Mammogram, right breast, medio-lateral oblique view. Patient age 46.
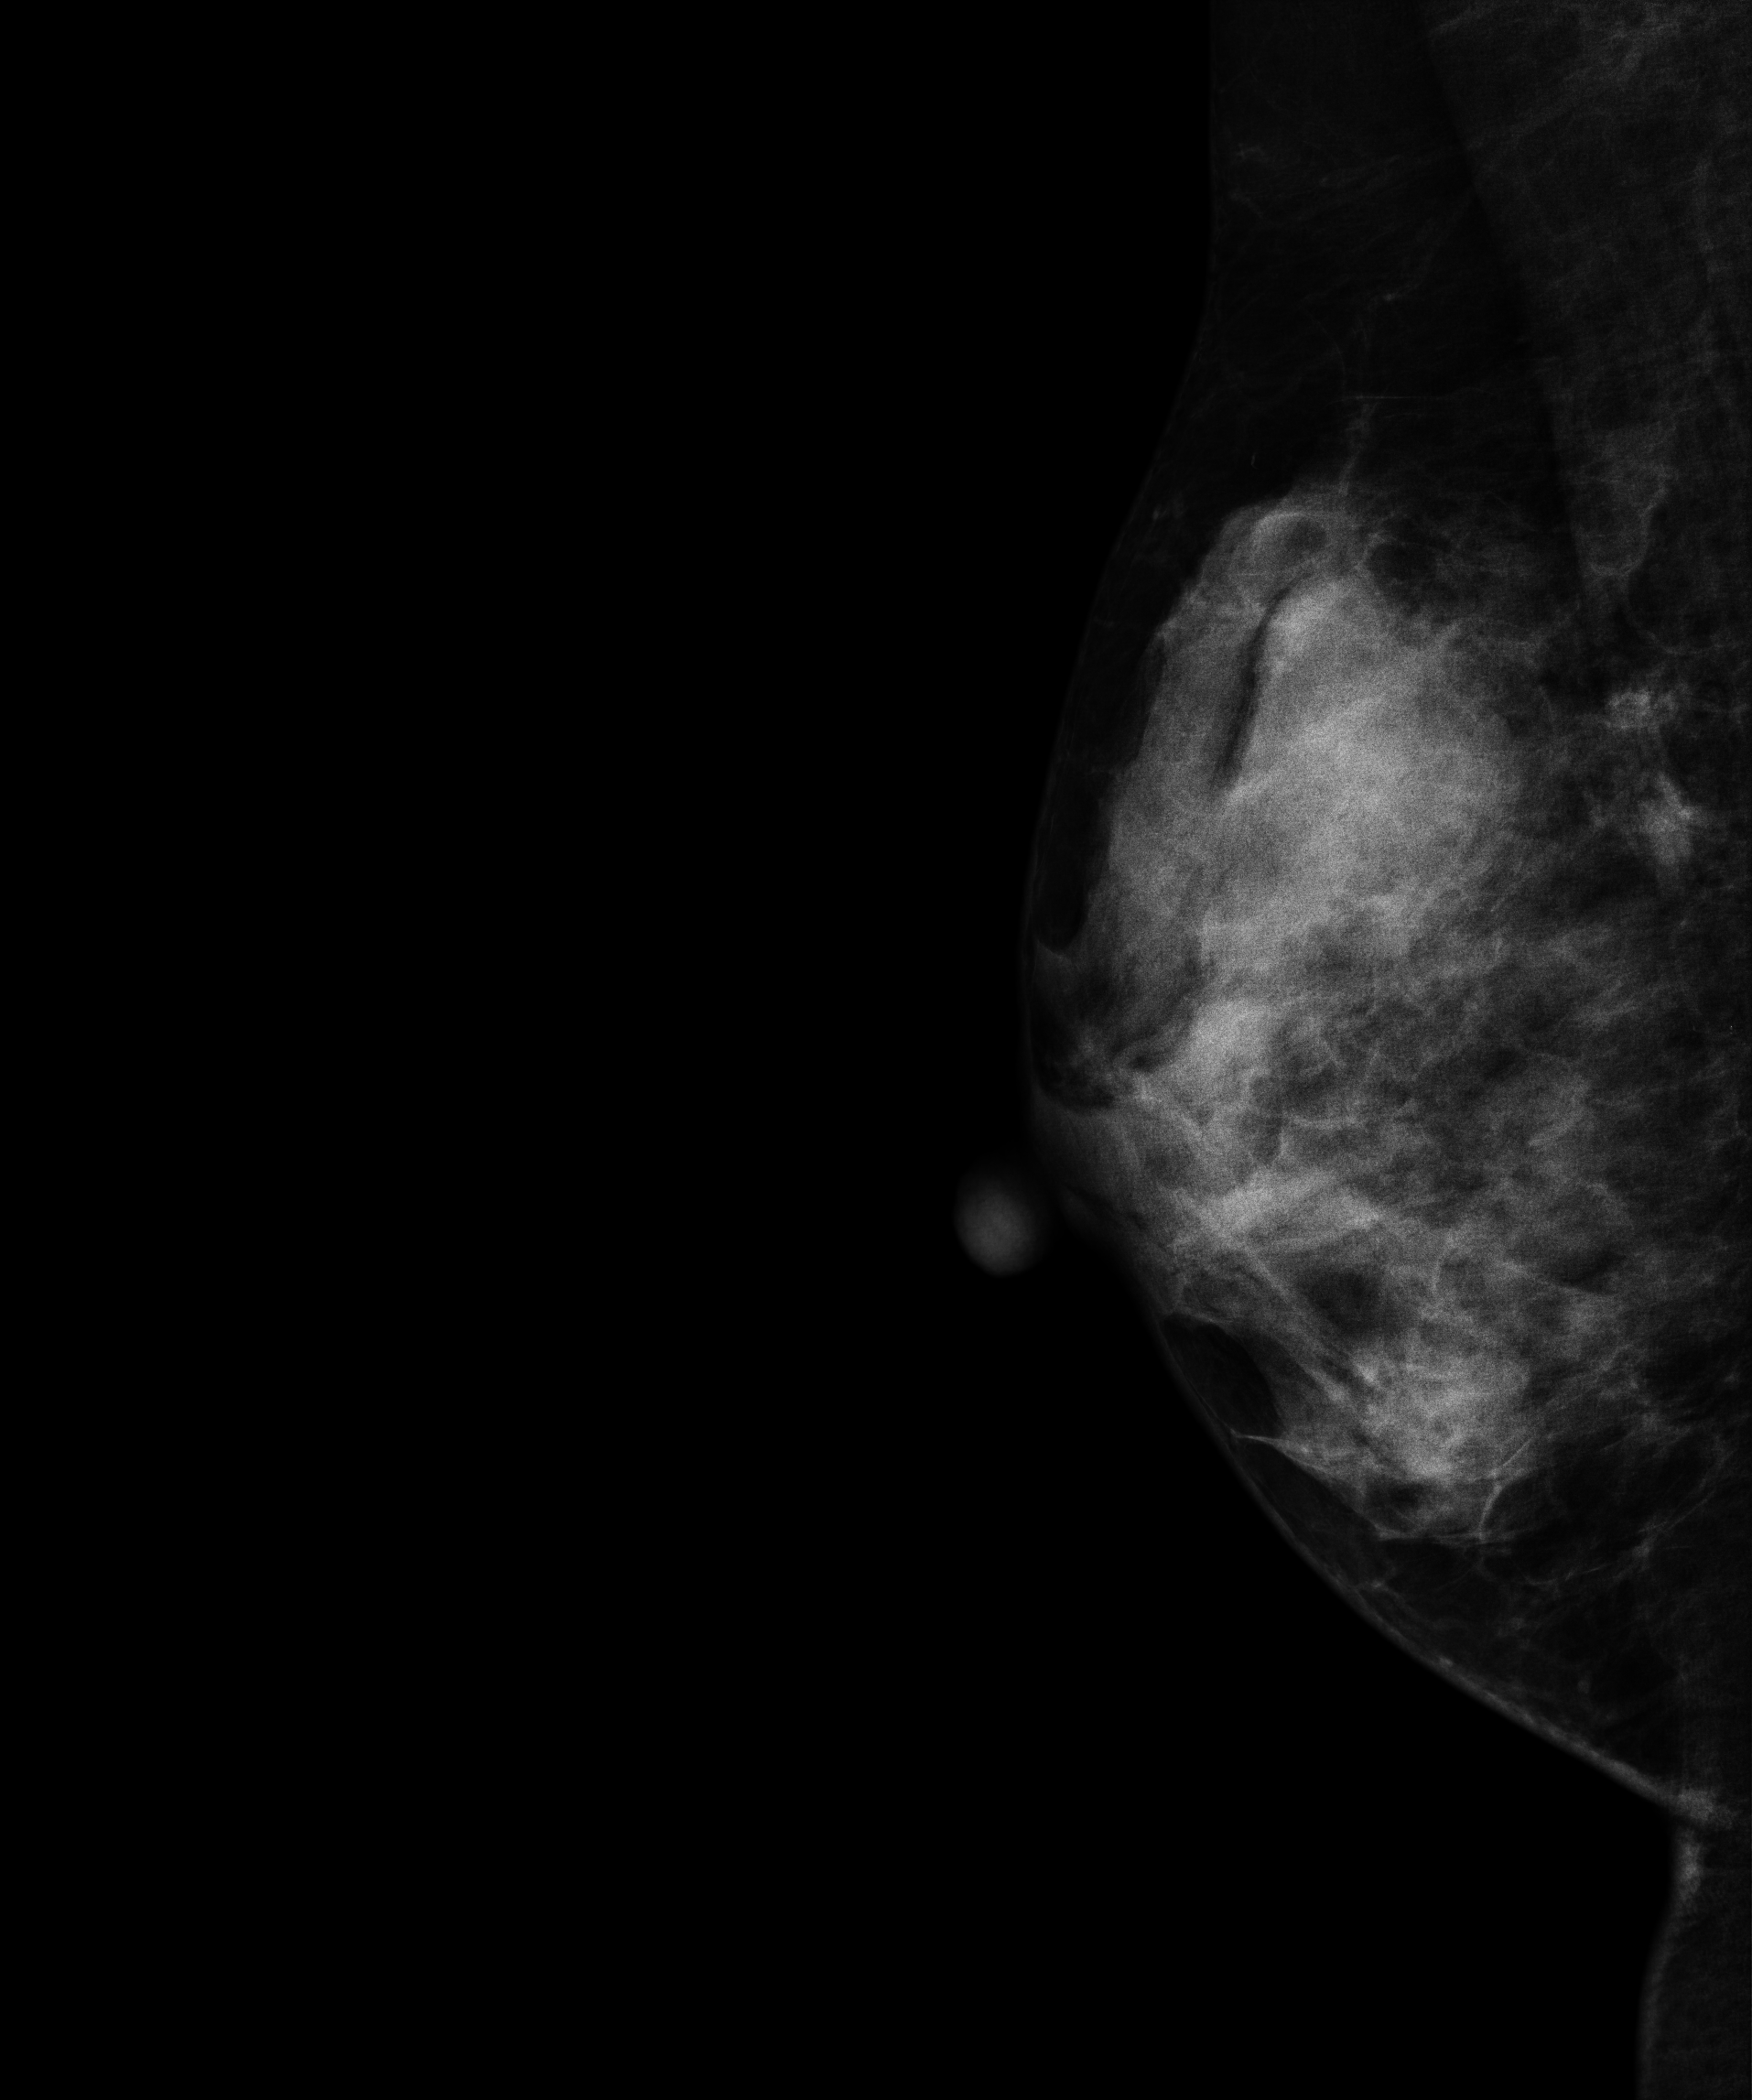
This breast has a mass, biopsy-confirmed benign.